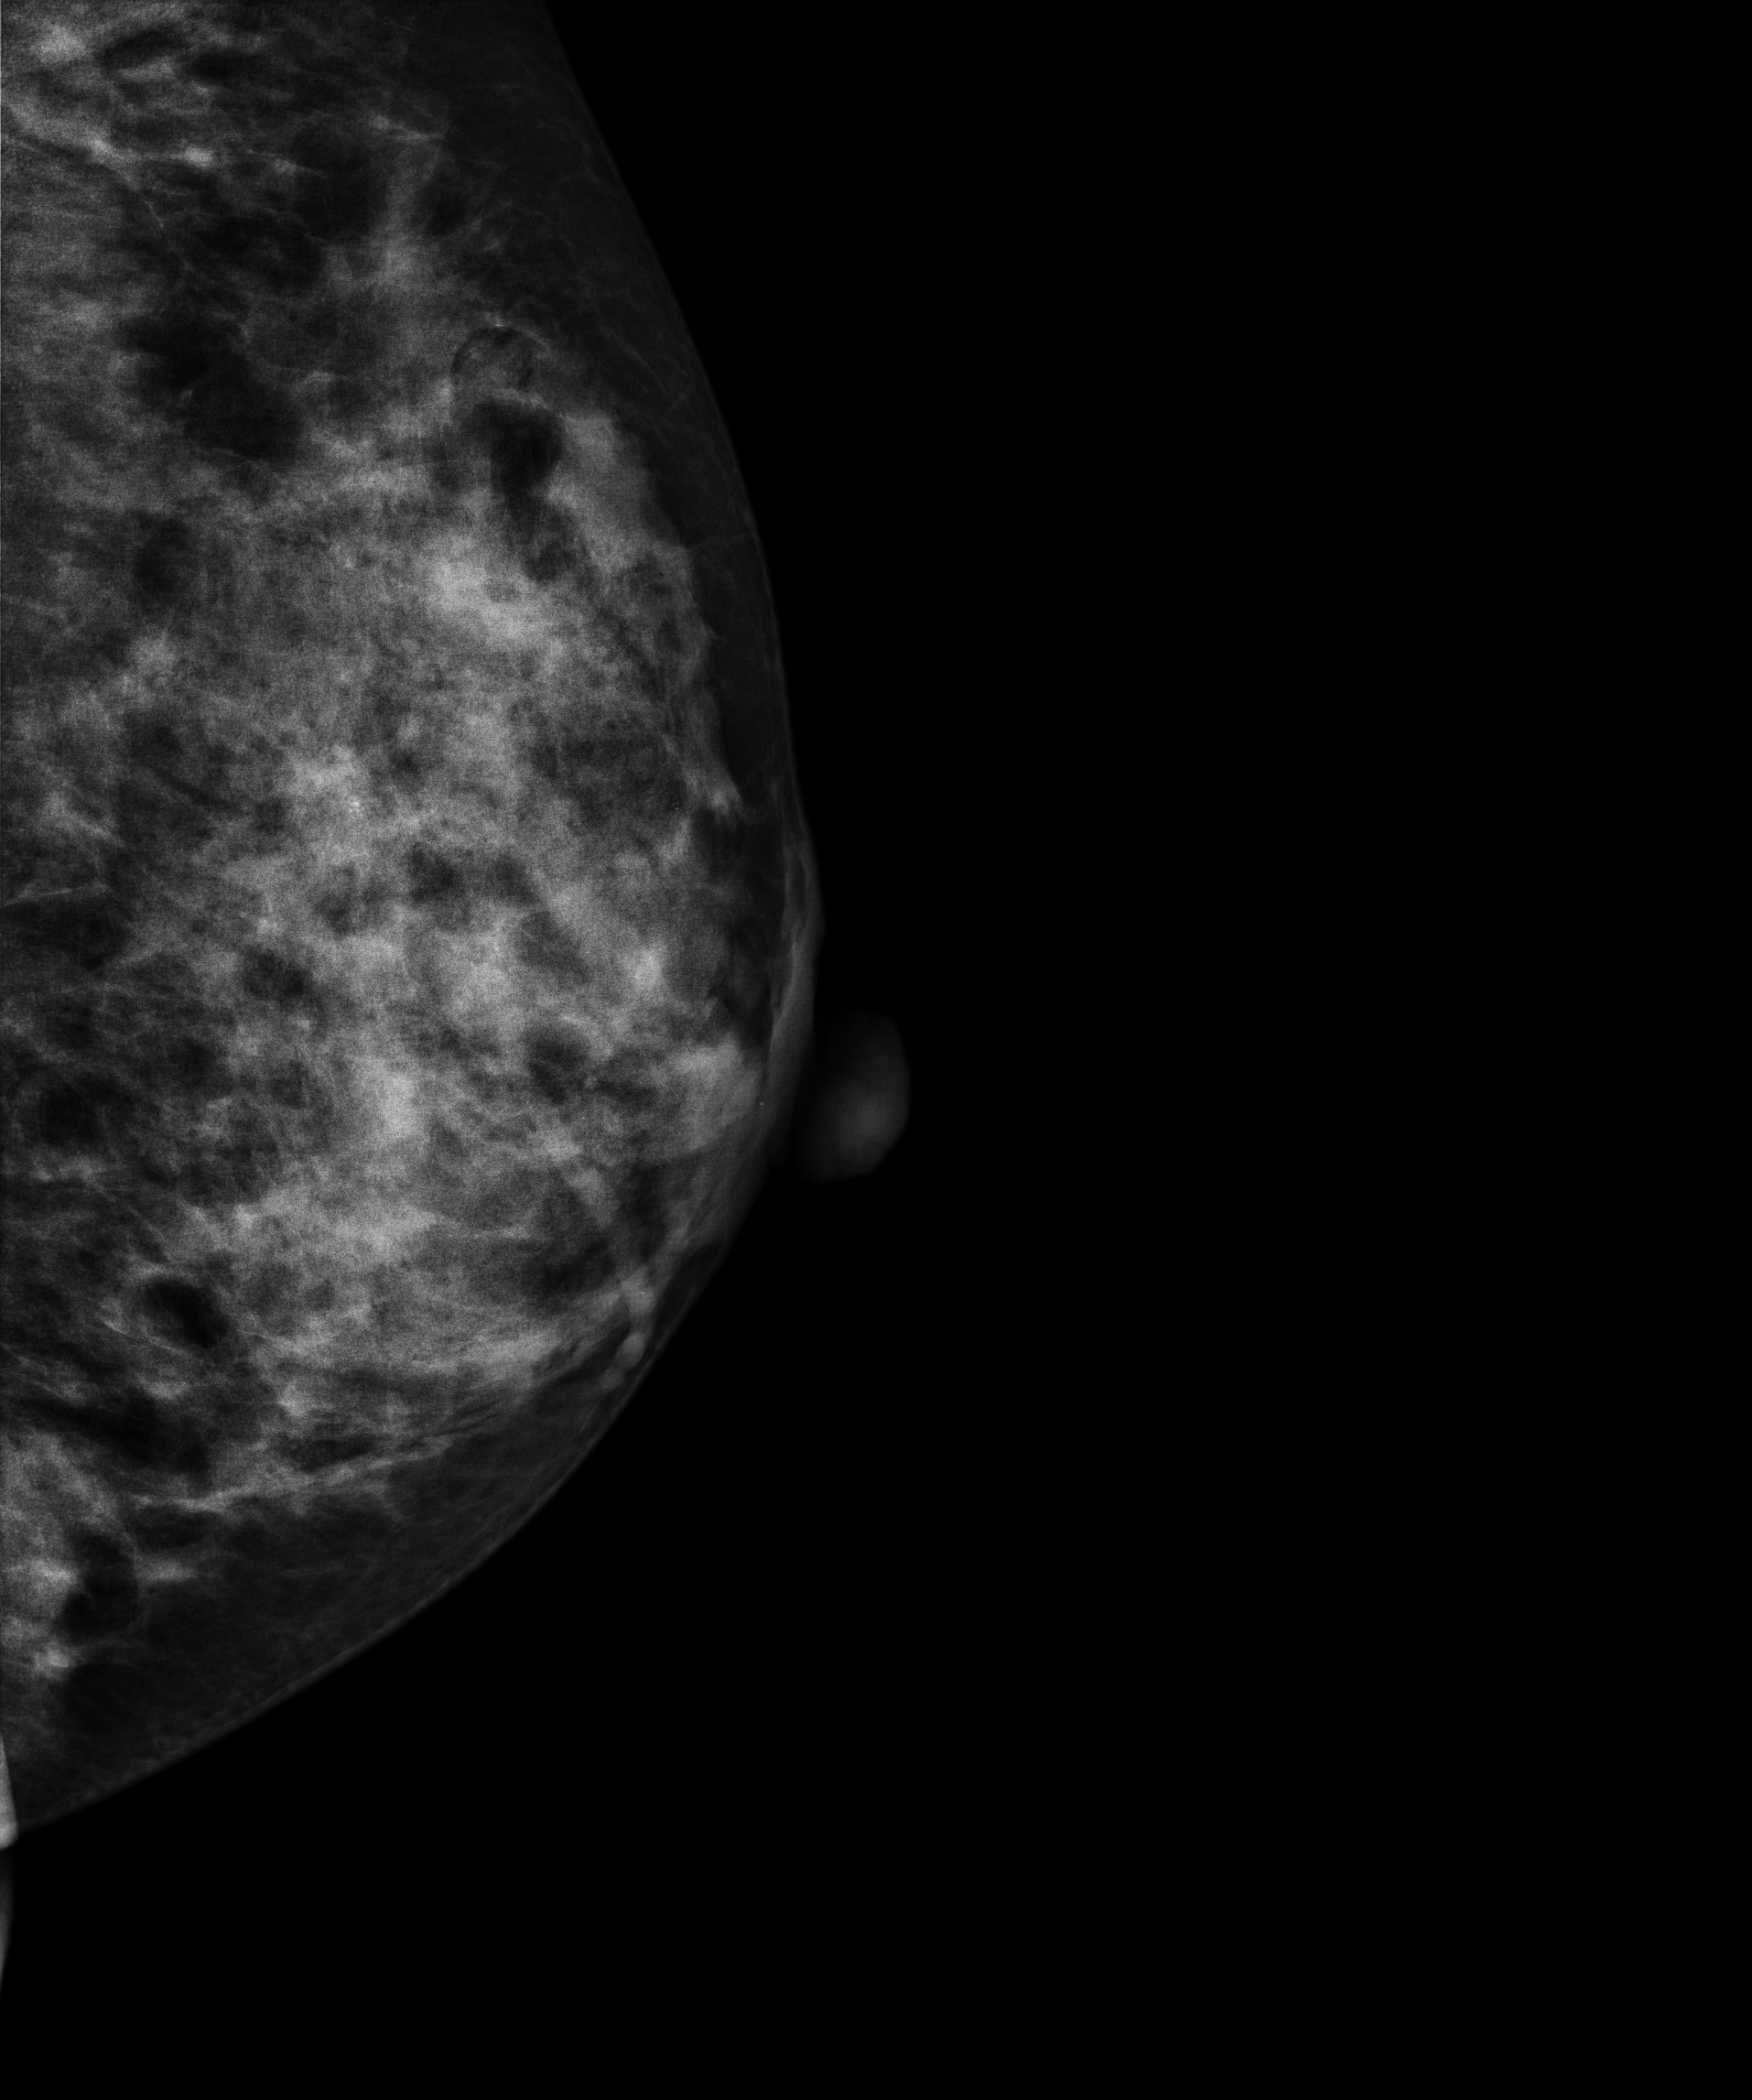
Mammogram, left breast, medio-lateral oblique view. 48-year-old patient.
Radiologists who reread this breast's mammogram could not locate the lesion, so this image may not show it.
This breast has a mass, biopsy-confirmed malignant. Molecular subtype: luminal B.